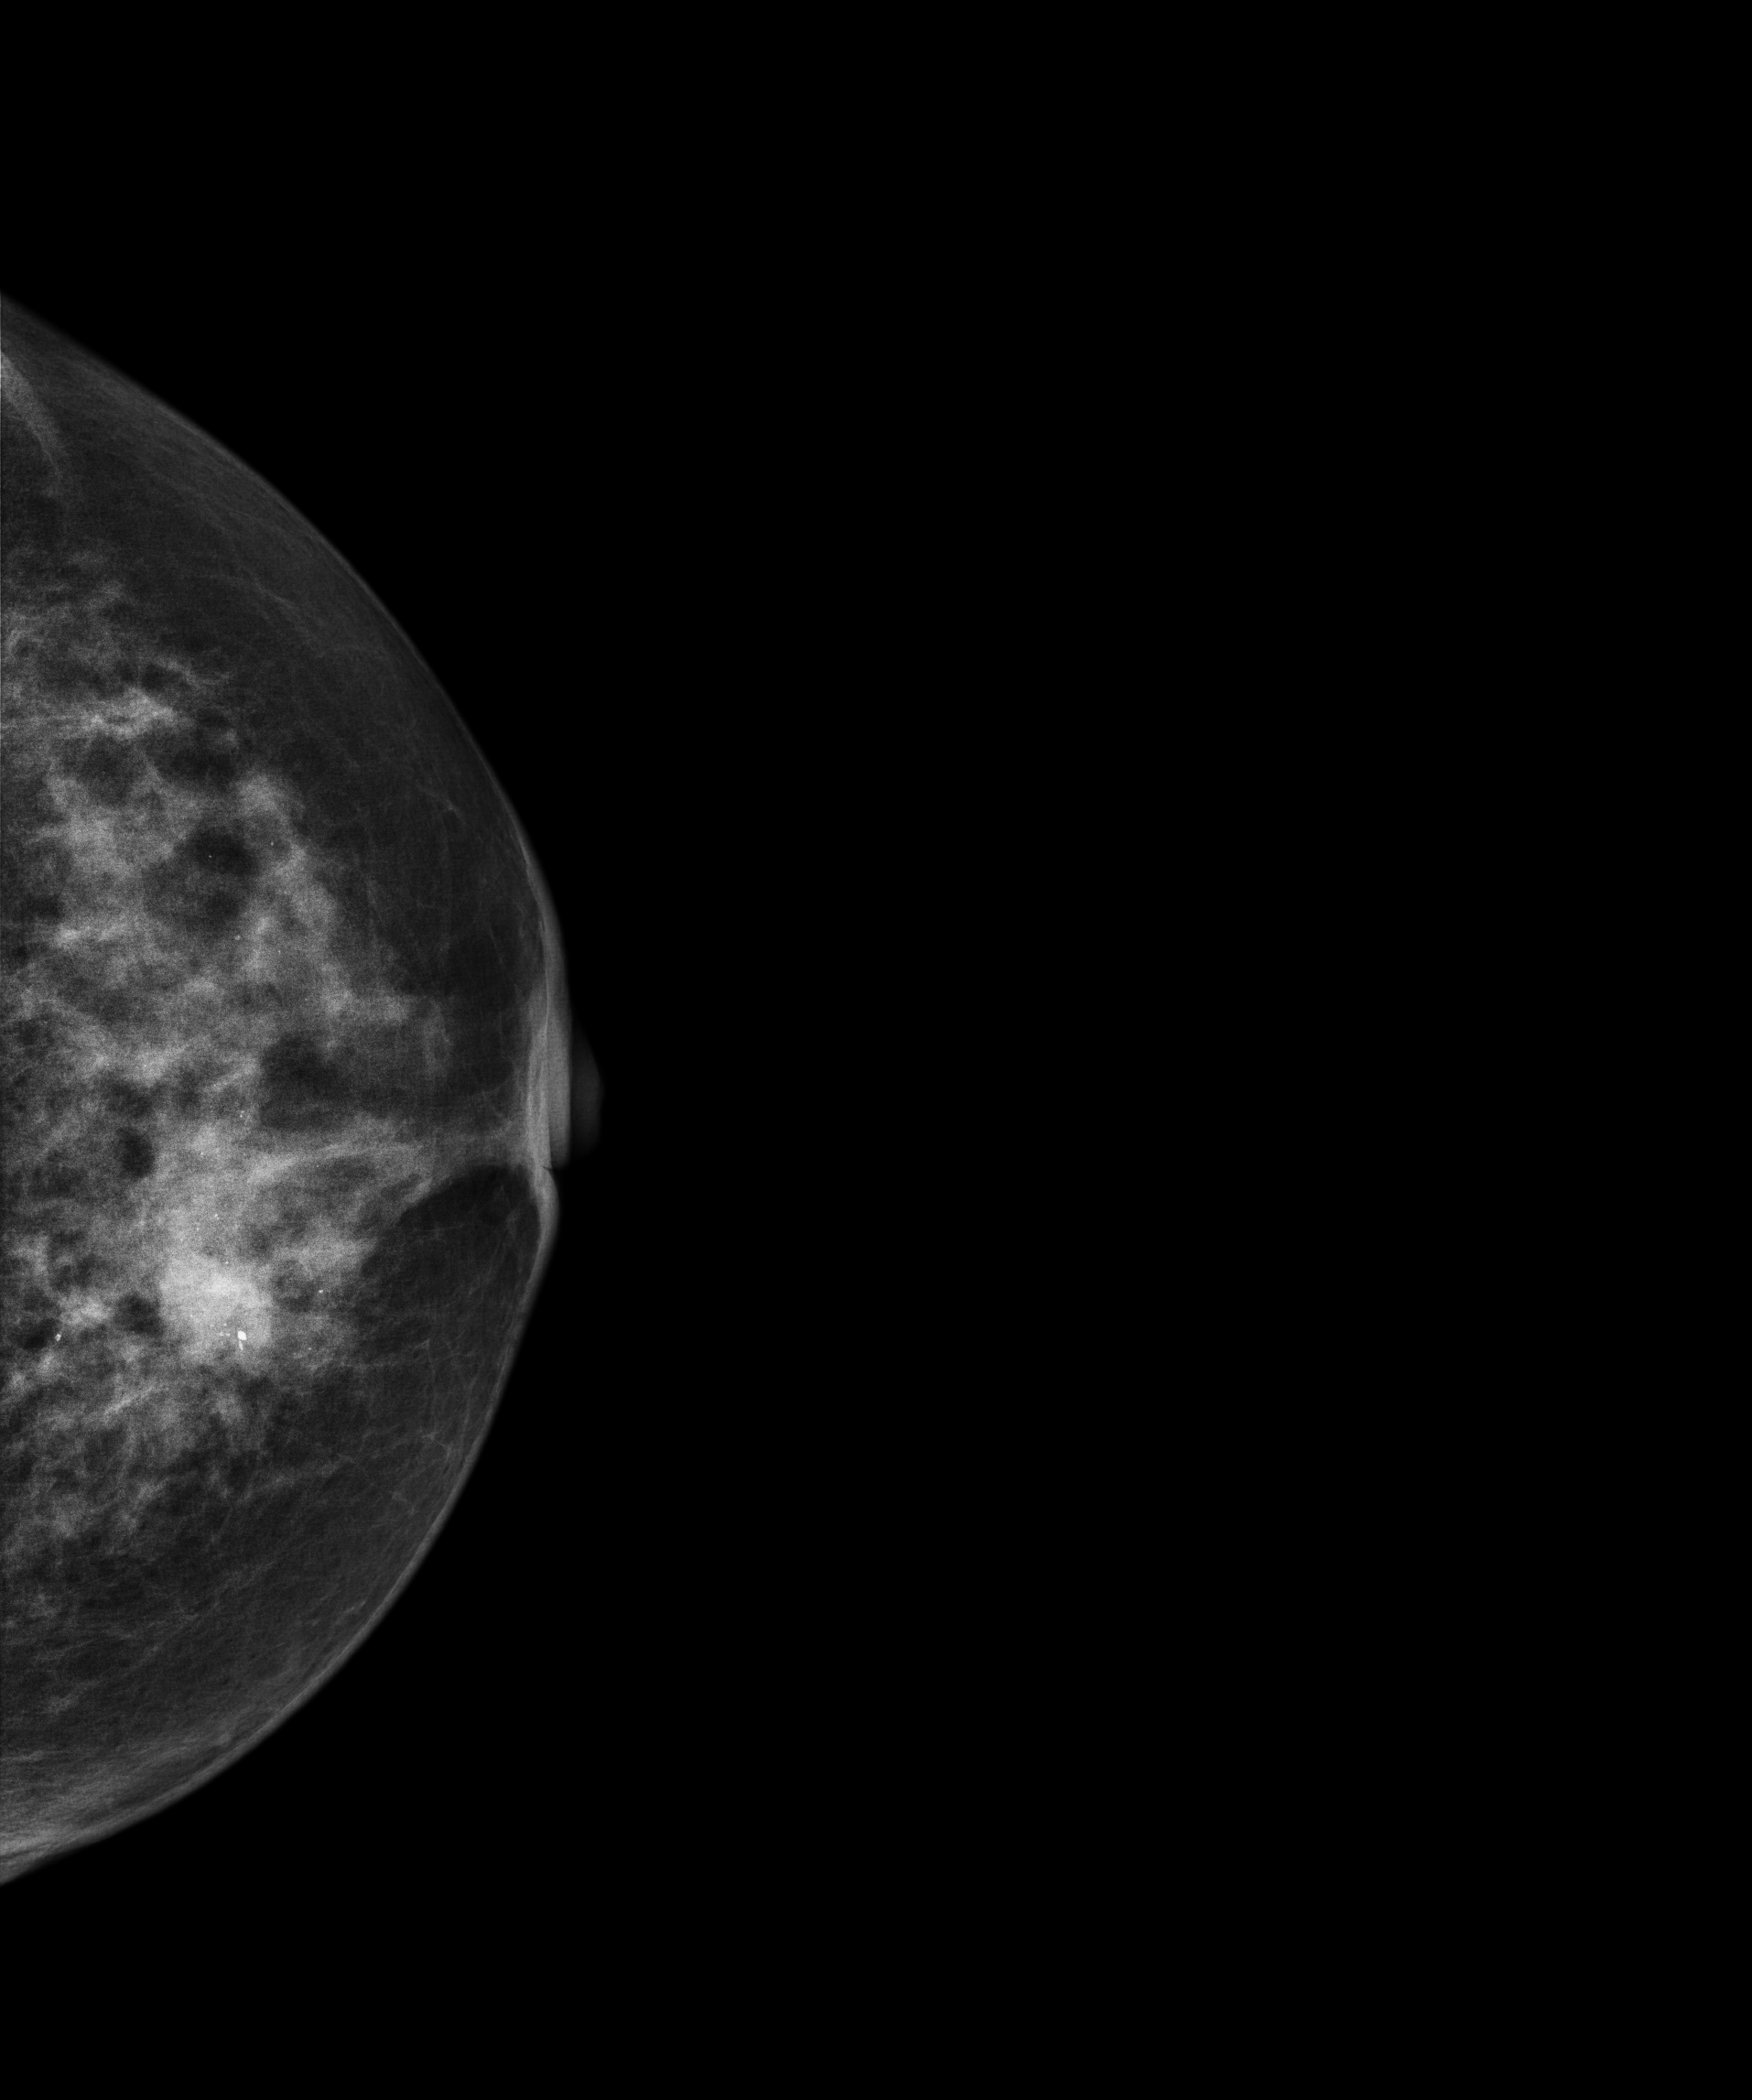
Digital mammography. Left breast, cranio-caudal projection. 64-year-old patient.
This breast has a mass and calcifications, biopsy-proven malignant. Molecular subtype: luminal B.